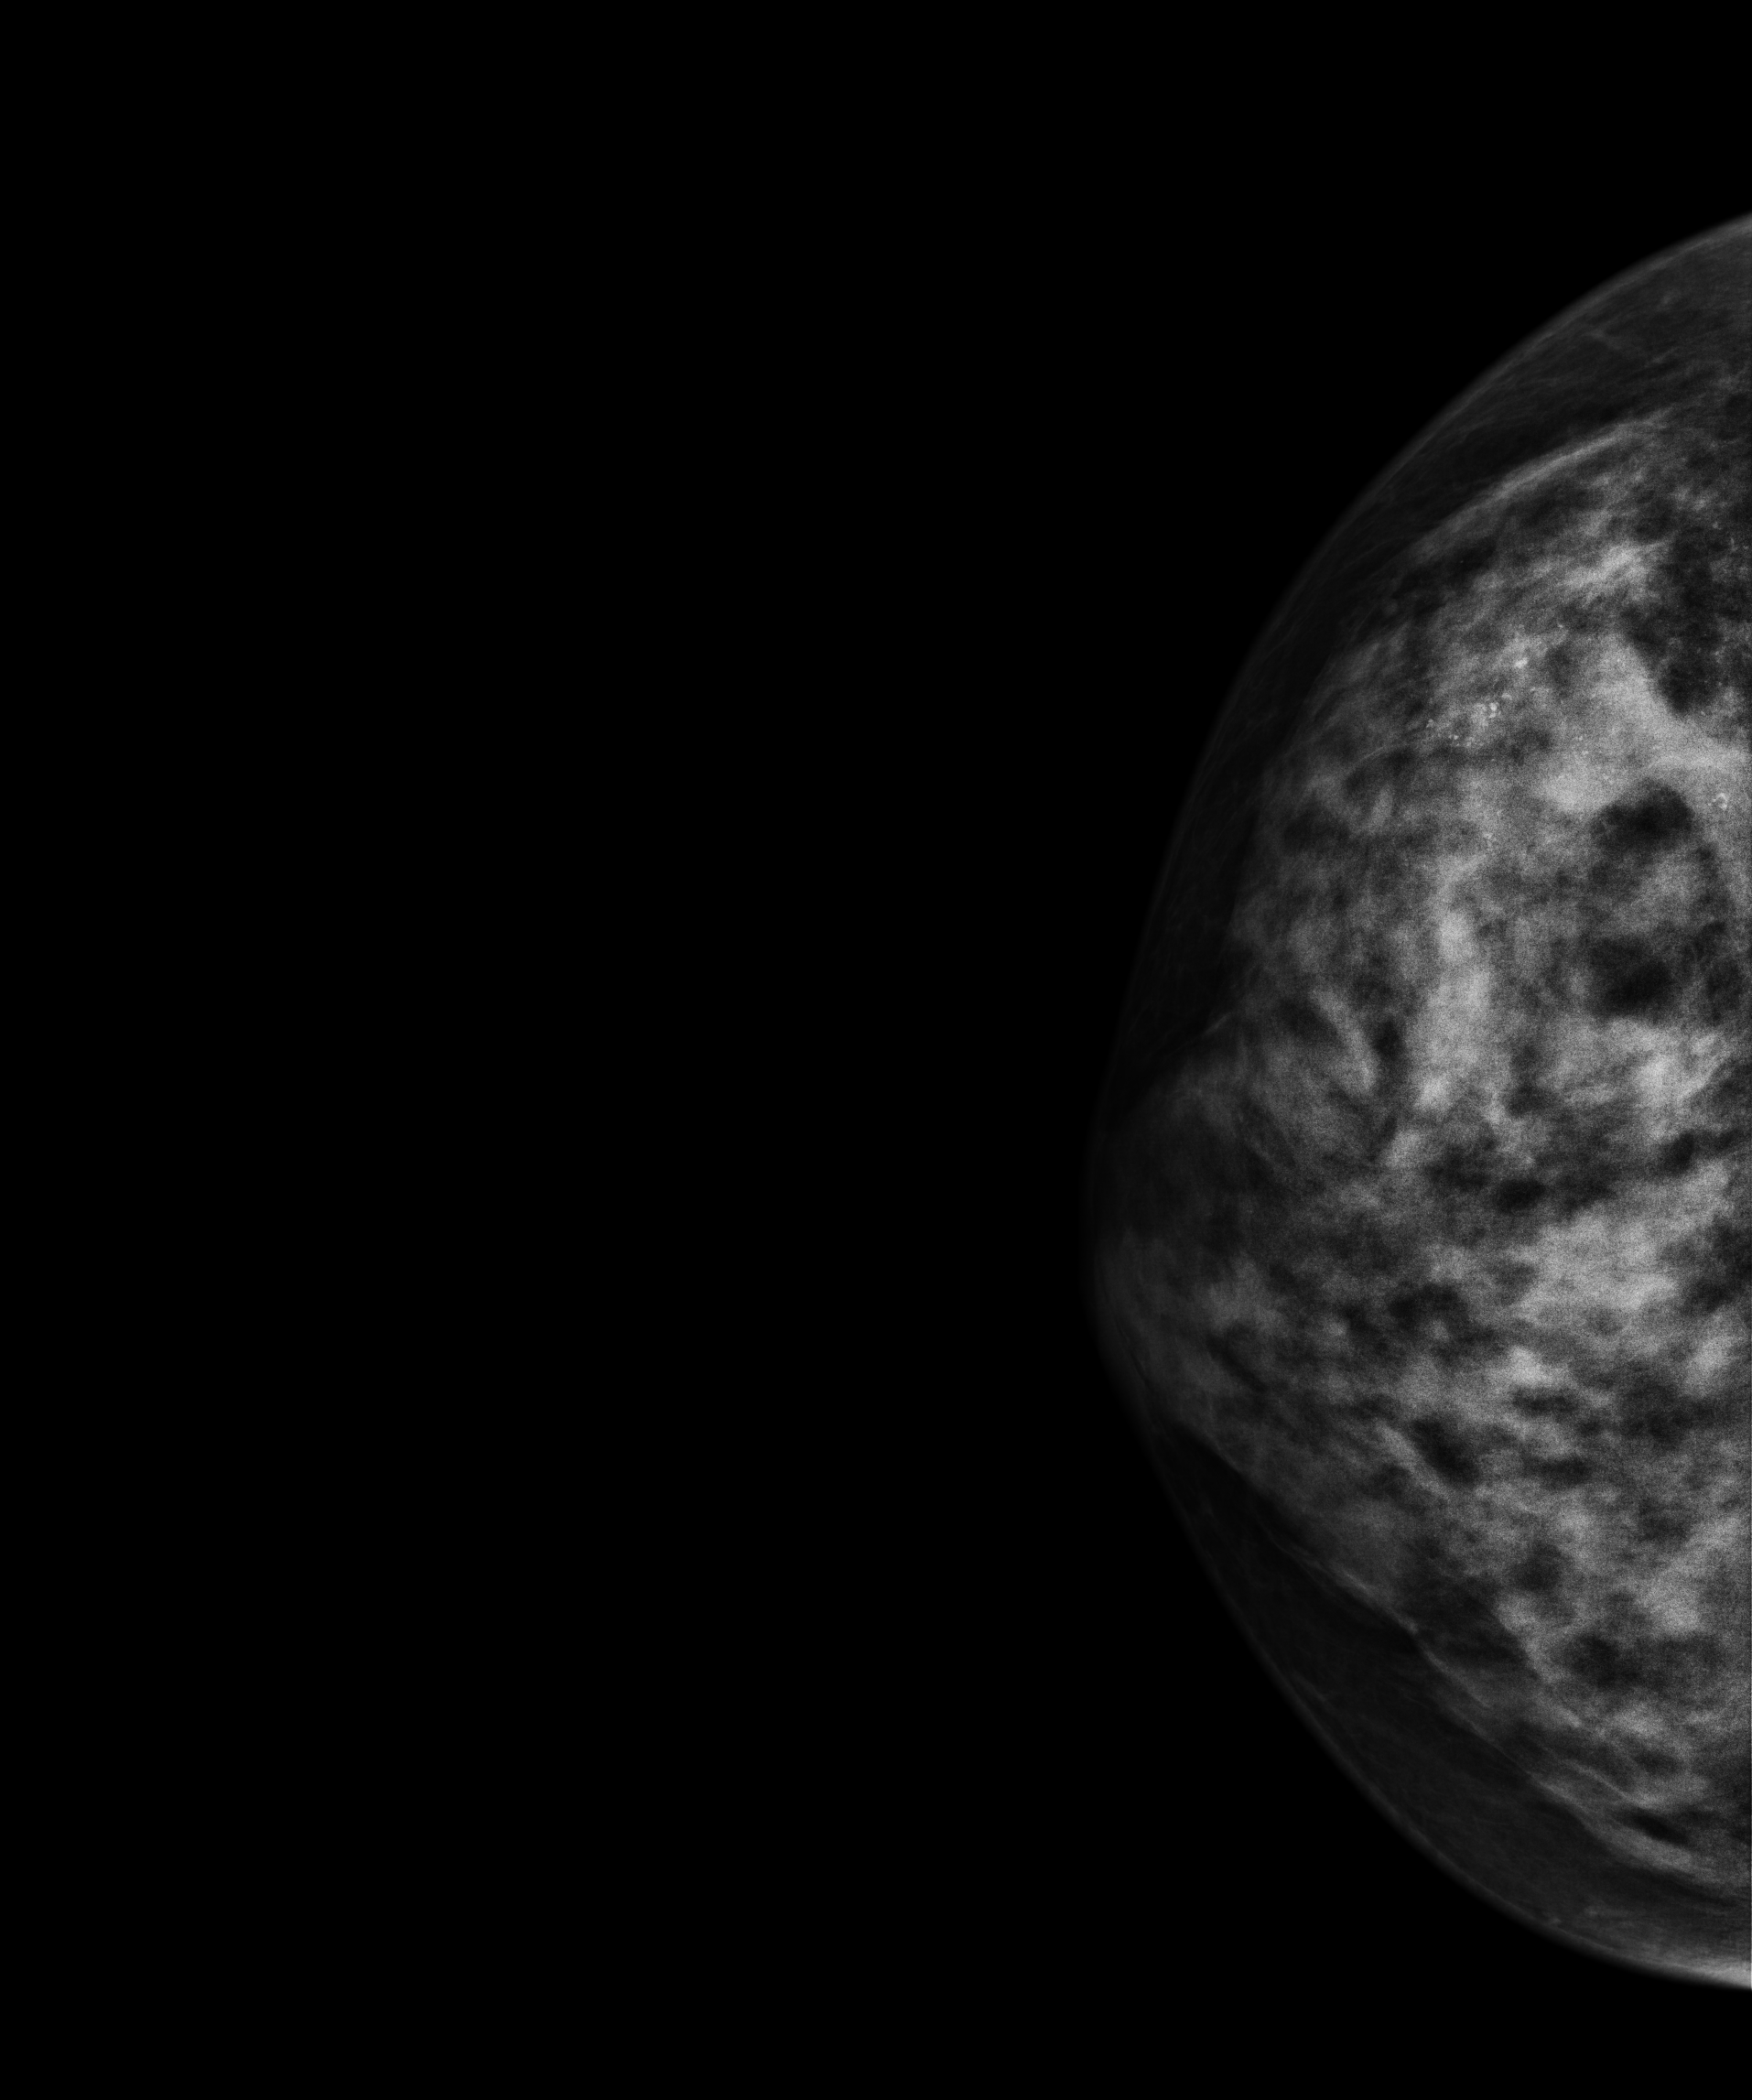
Right-breast mammogram, cranio-caudal. 41 y/o patient.
This breast has calcifications, pathology-confirmed malignant. Molecular subtype: HER2-enriched.